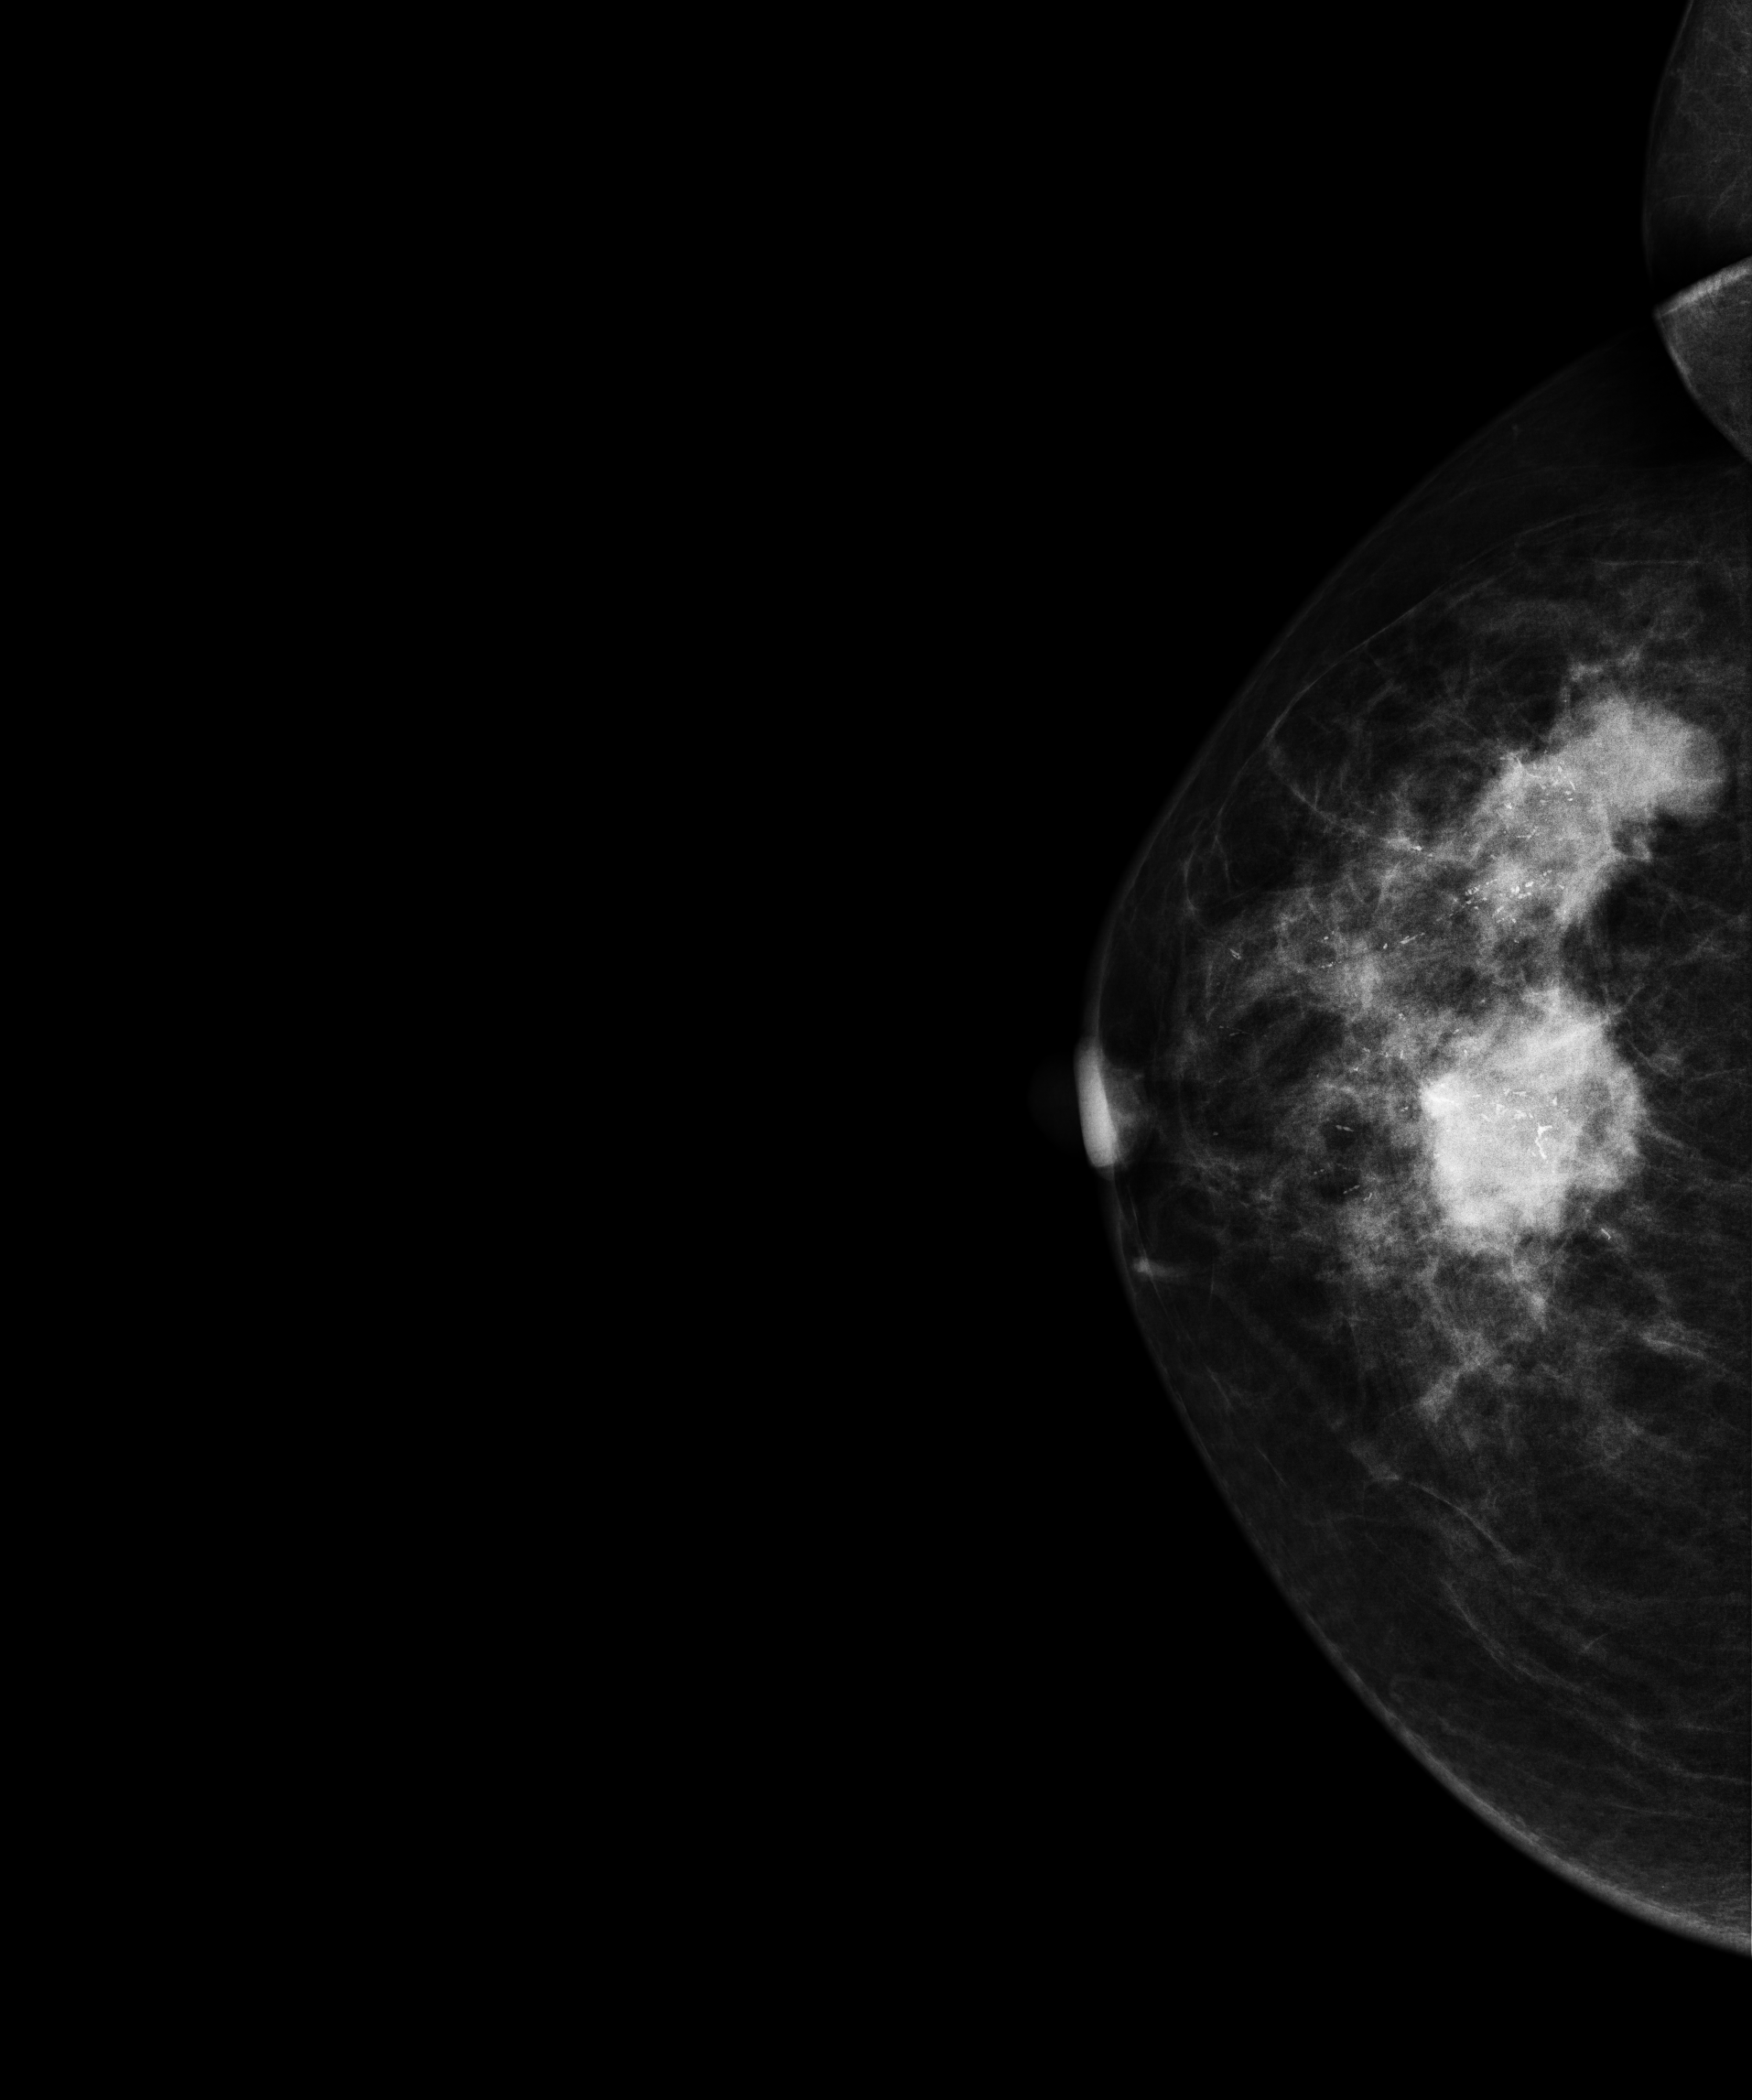
CC mammogram of the right breast. 60 y/o patient.
This breast has a mass and calcifications, histologically confirmed malignant. Molecular subtype: HER2-enriched.